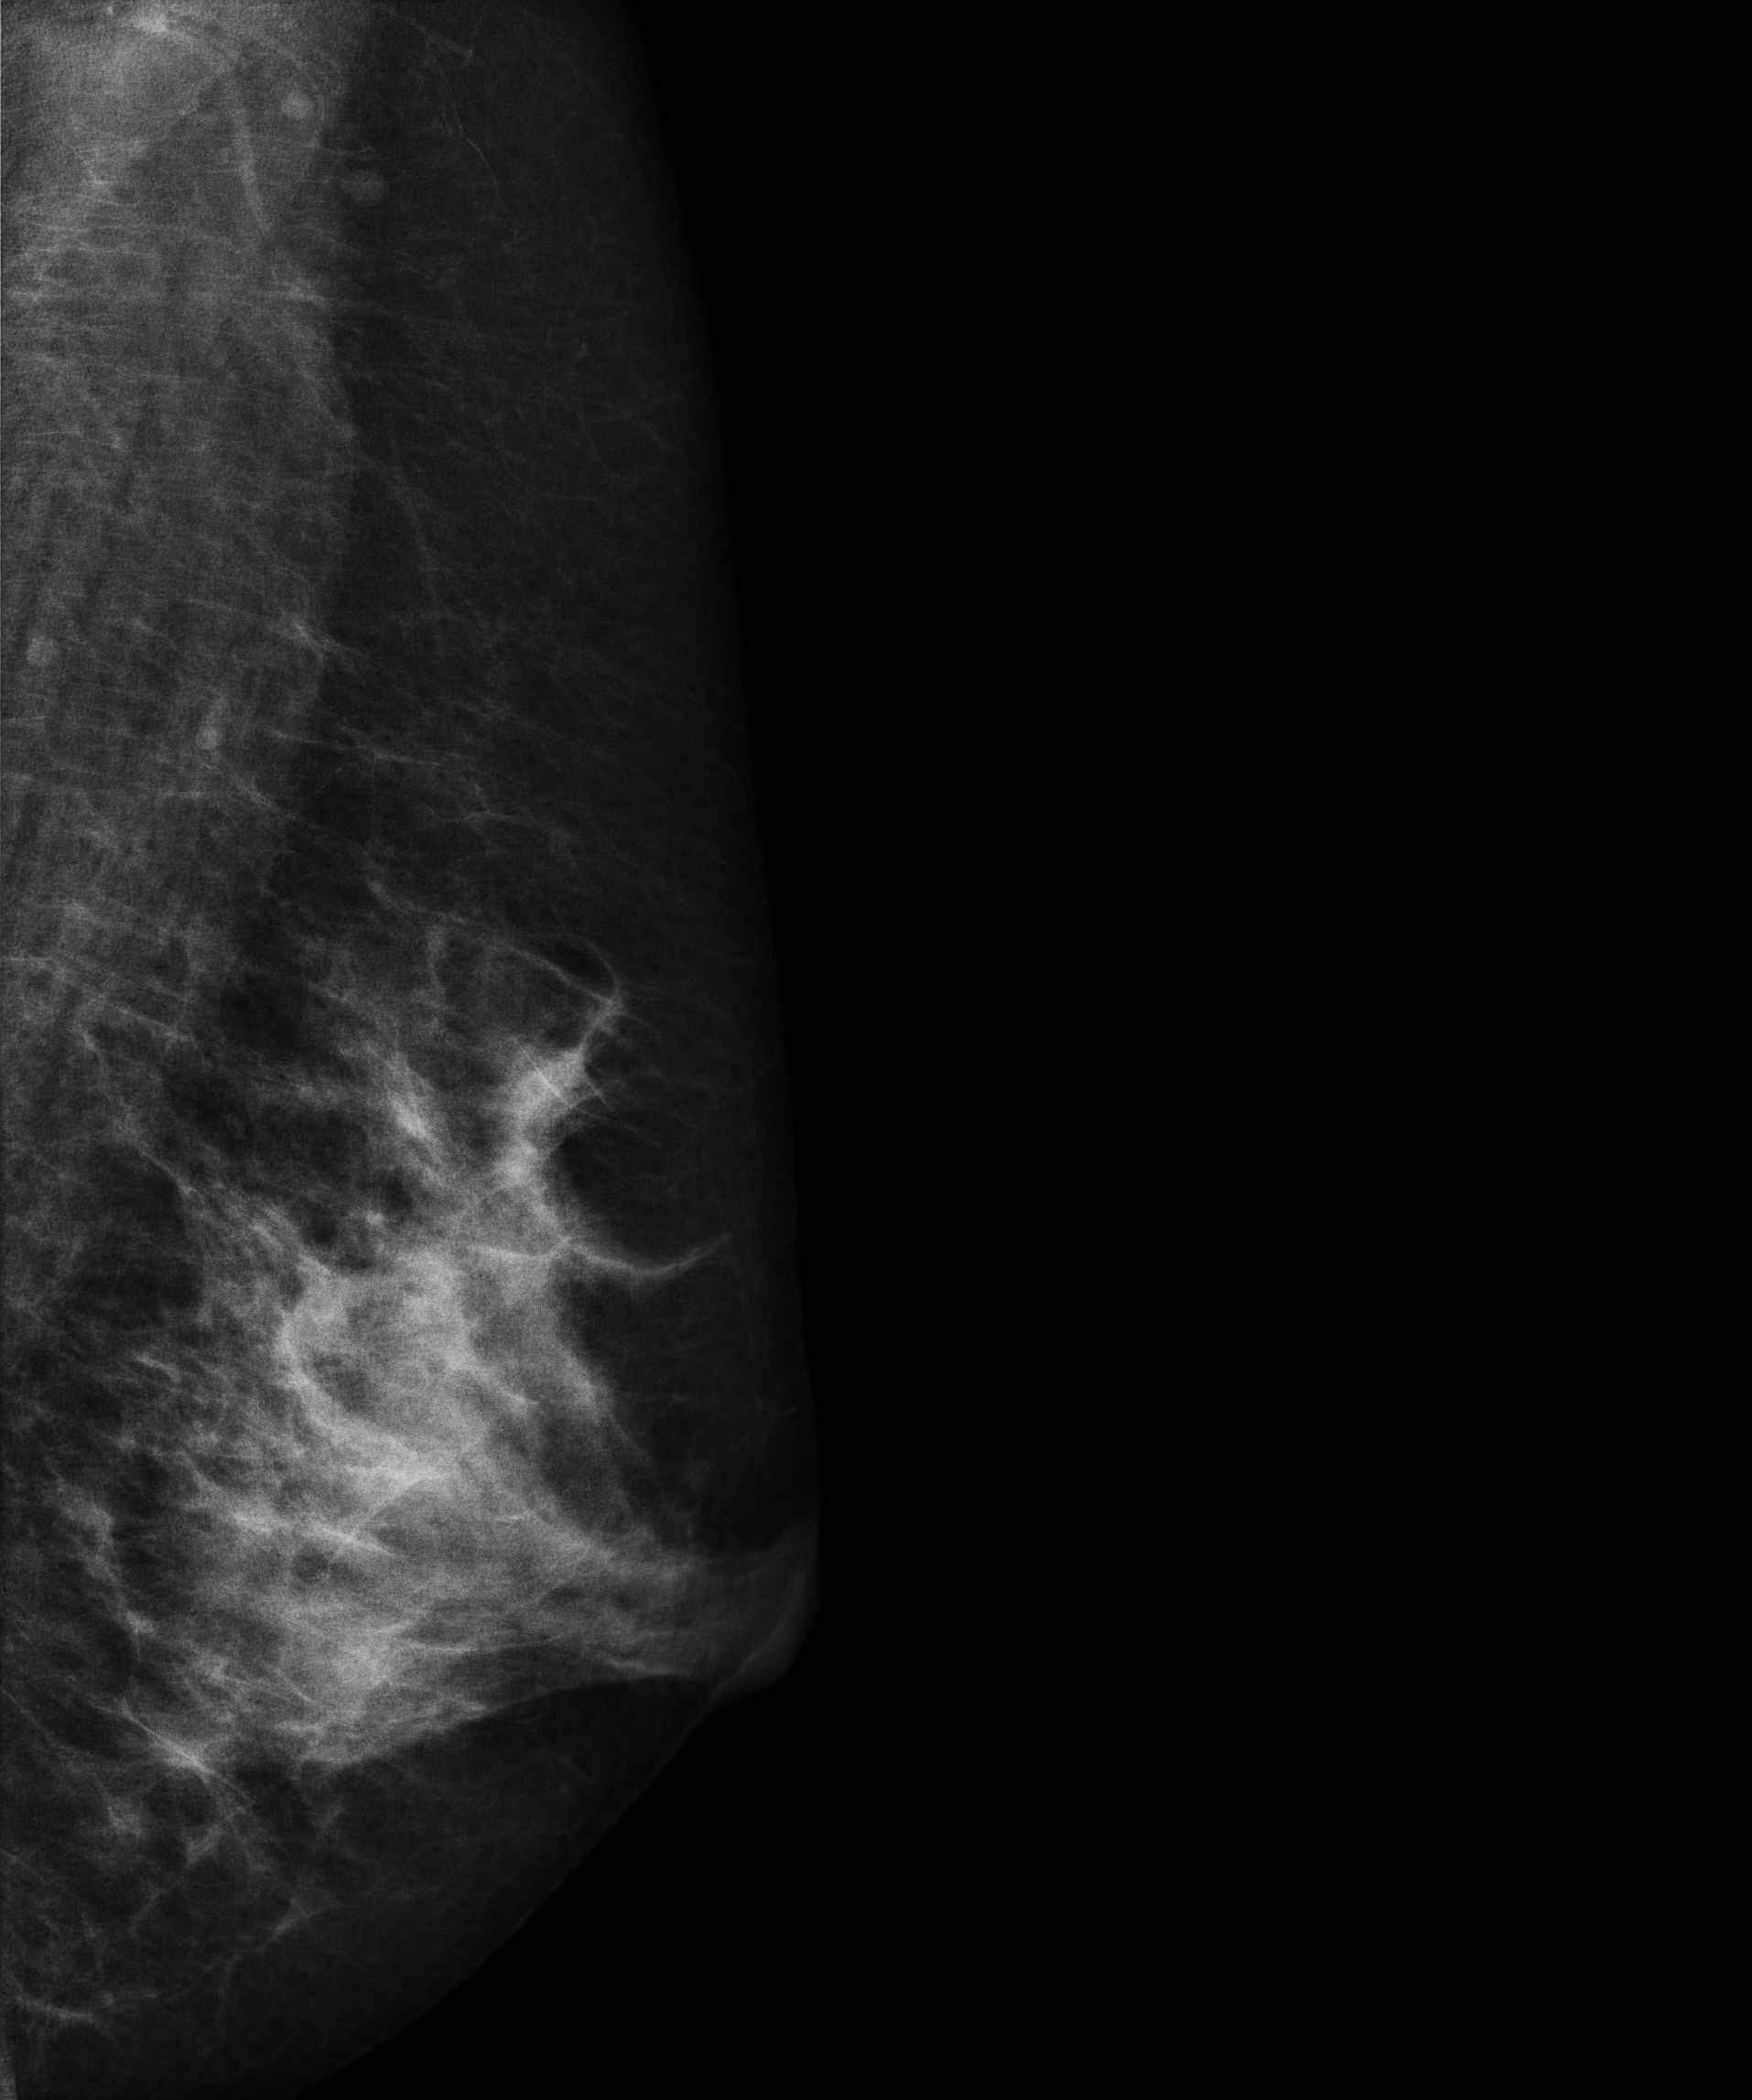
Left-breast mammogram, medio-lateral oblique. Patient age 47.
Contralateral breast — no documented abnormality on this side.